Medio-lateral oblique mammogram of the right breast. 68 y/o patient.
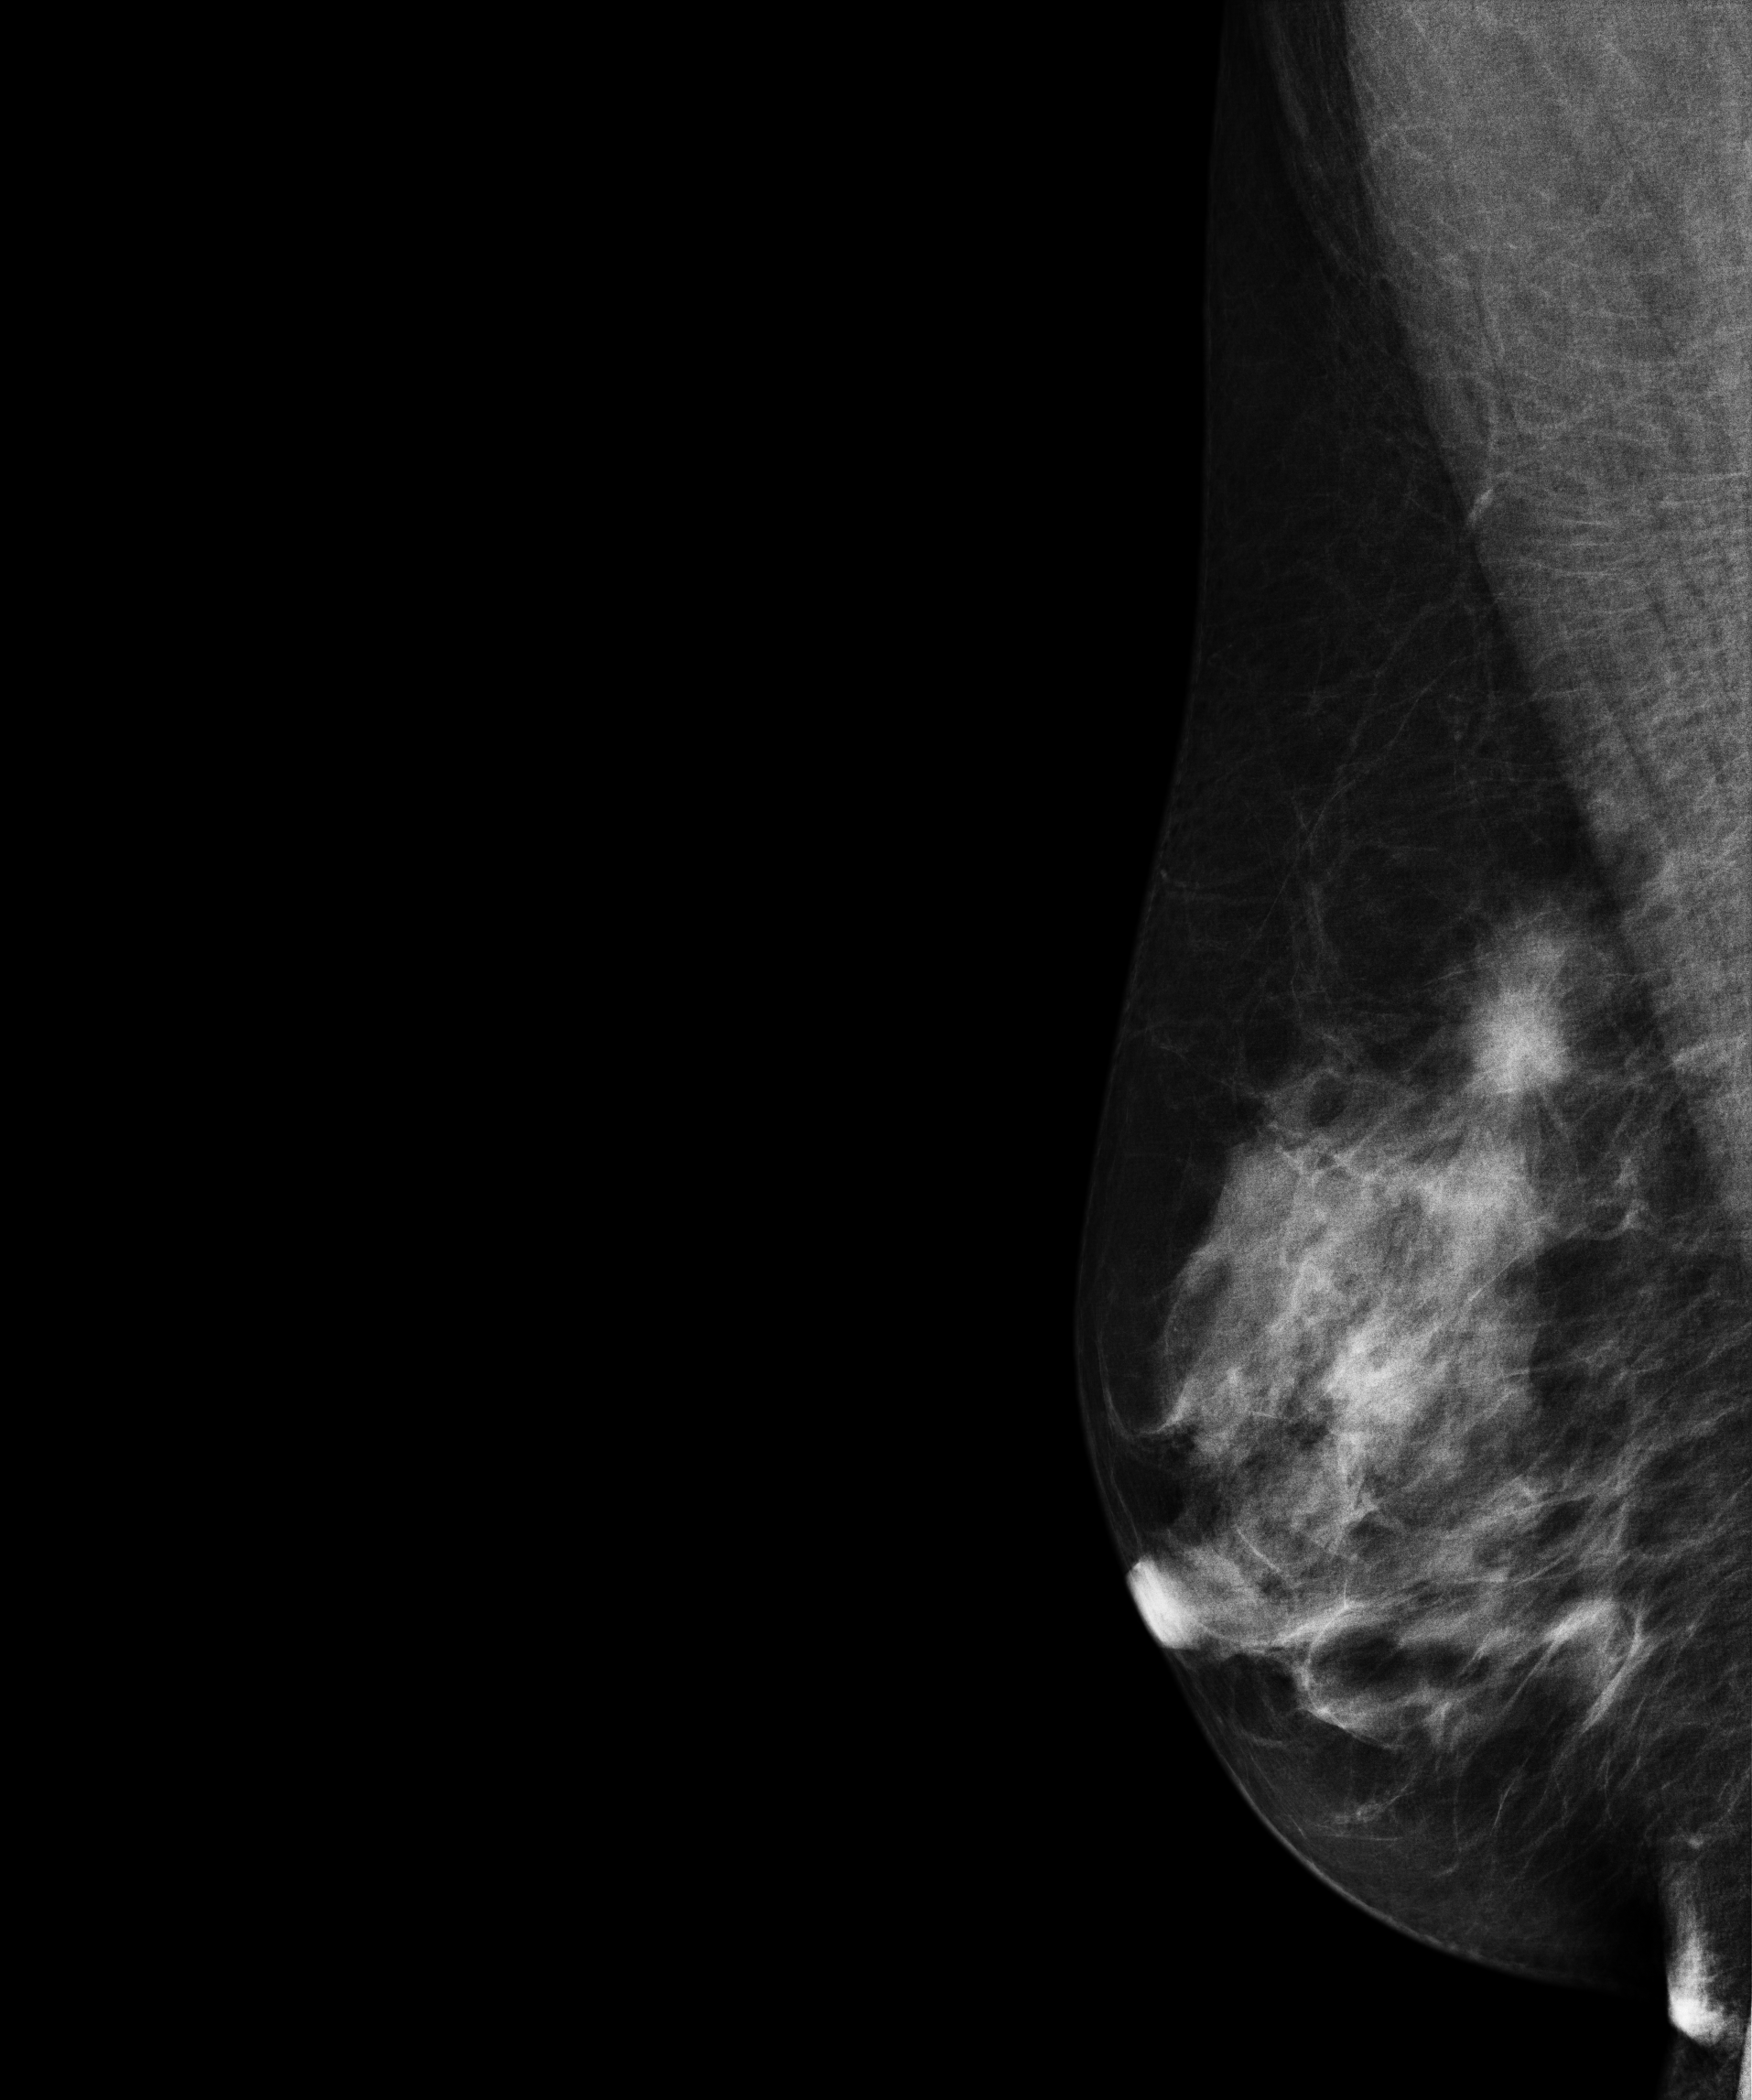
This breast has a mass, biopsy-confirmed malignant. Molecular subtype: luminal B.